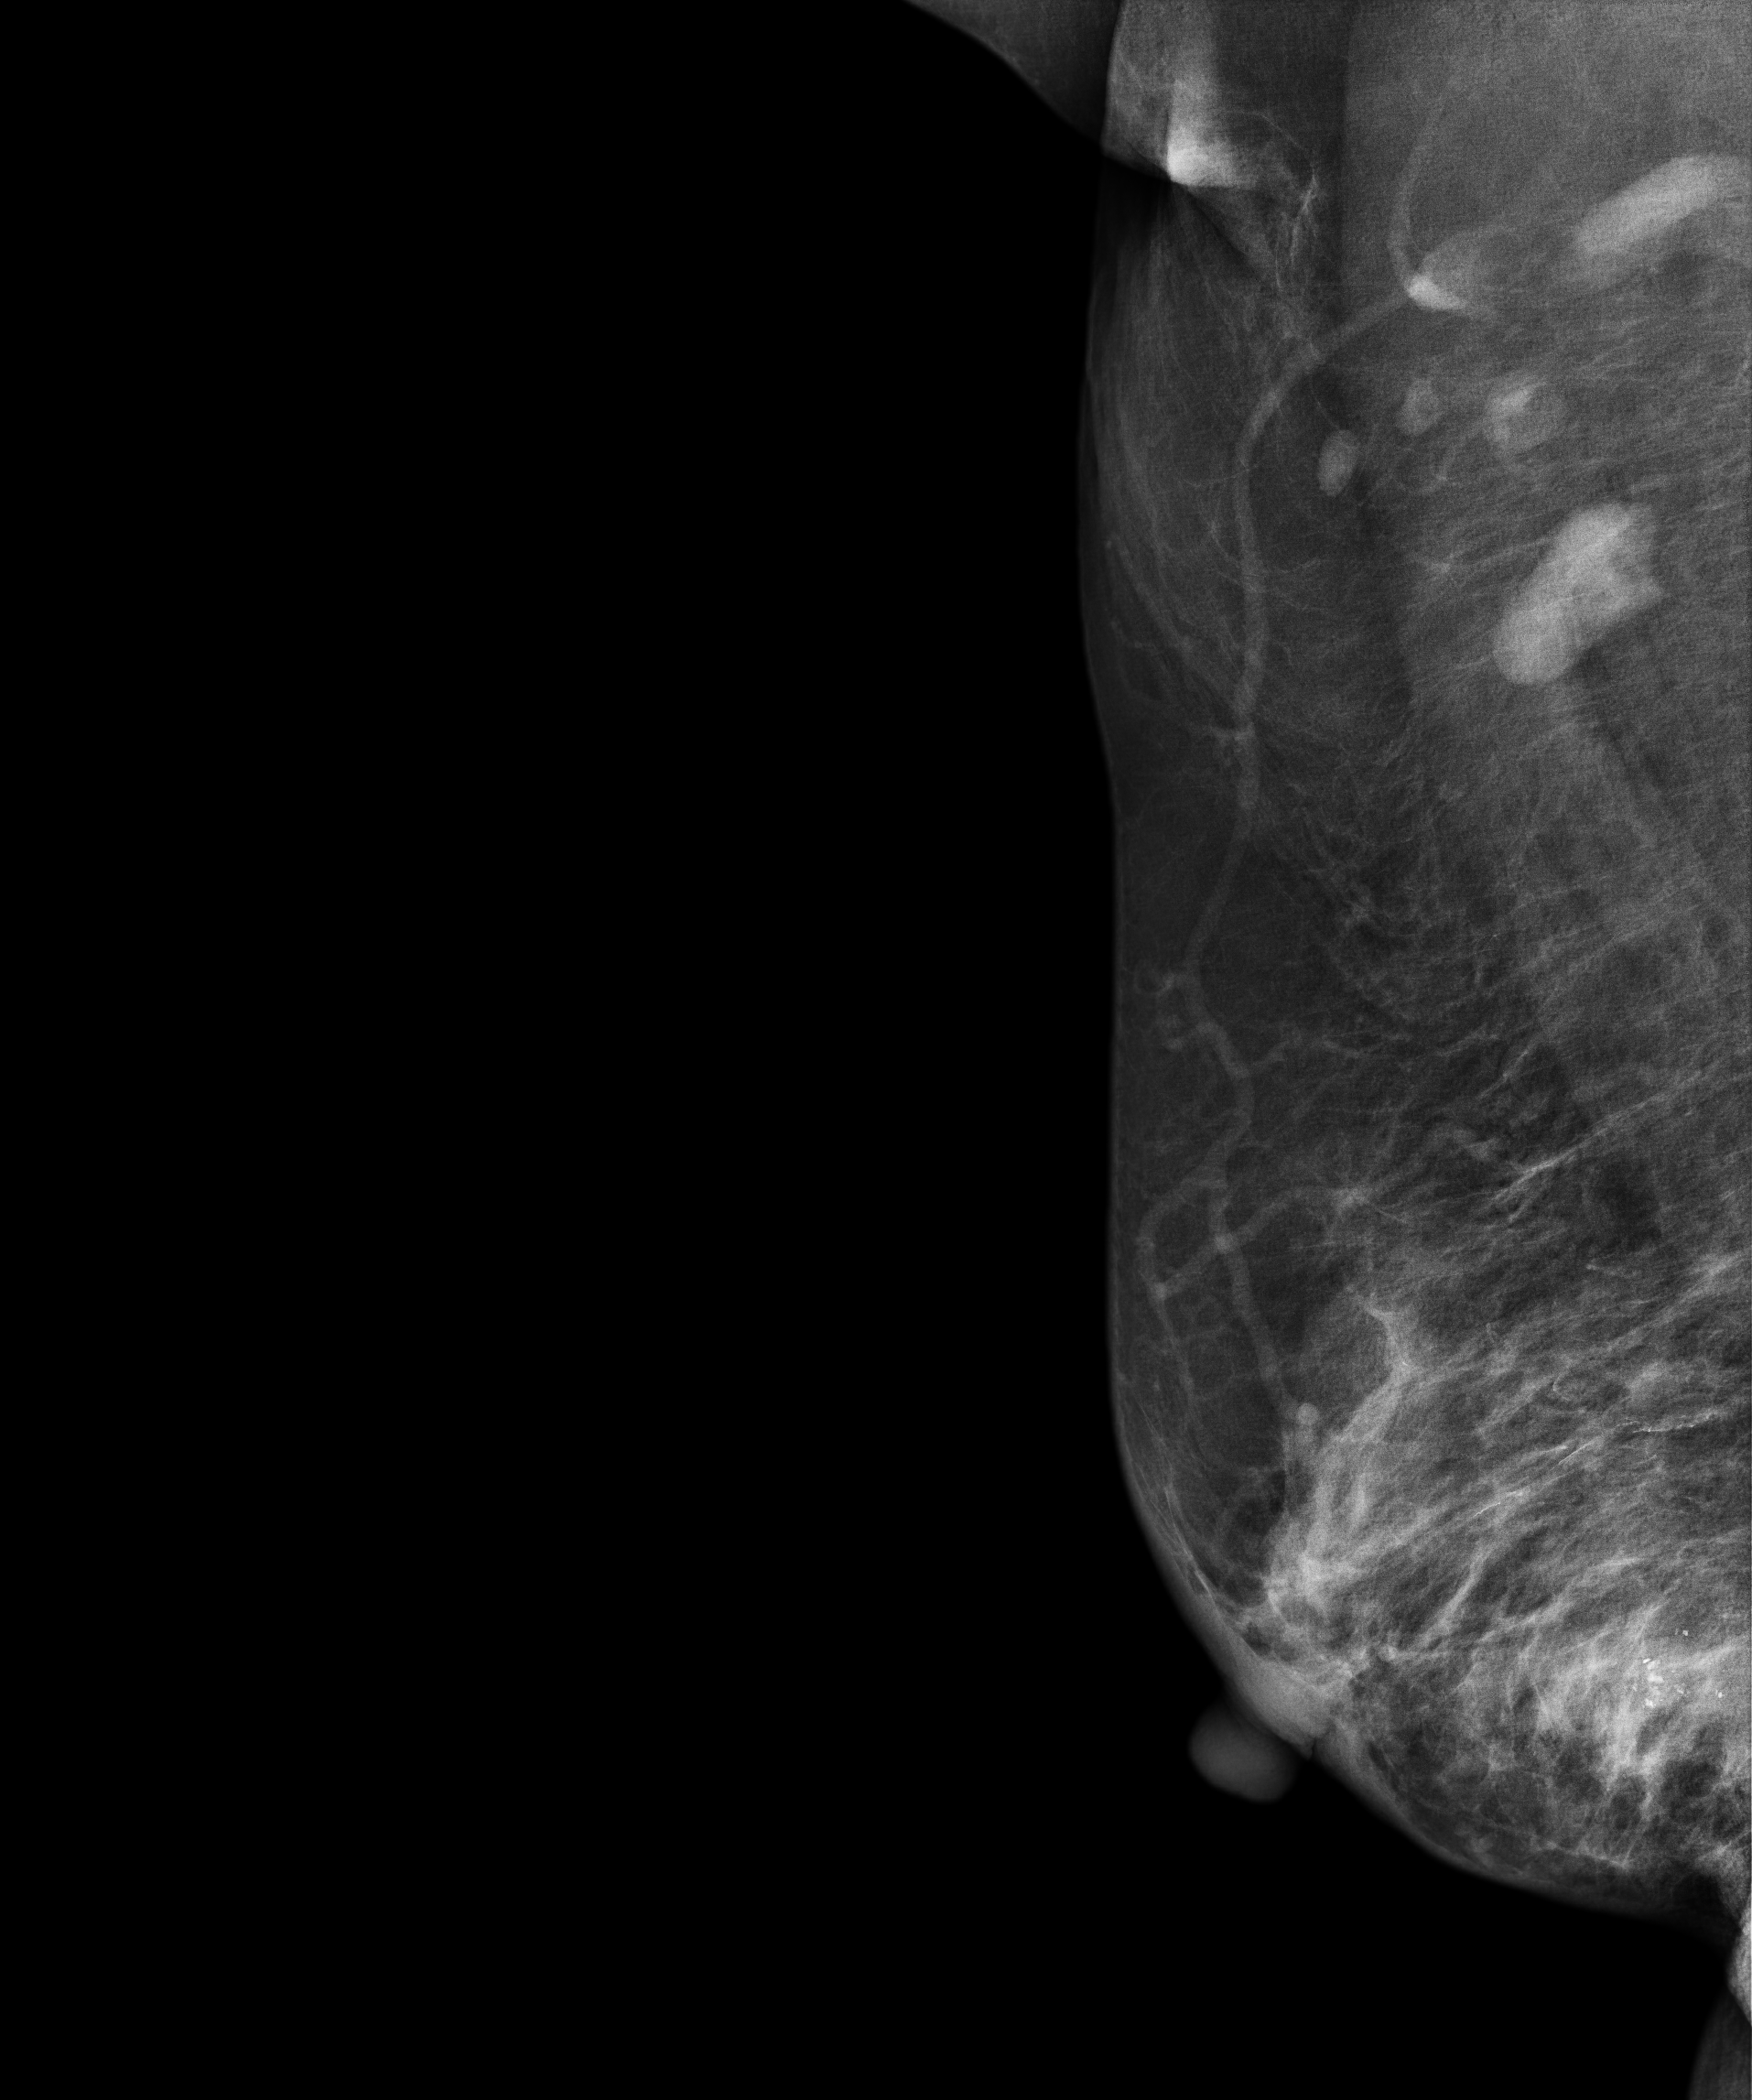
Mammogram, right breast, medio-lateral oblique view. Patient age 69.
This breast has calcifications, biopsy-confirmed malignant.